Mammogram — left cranio-caudal. 32-year-old patient.
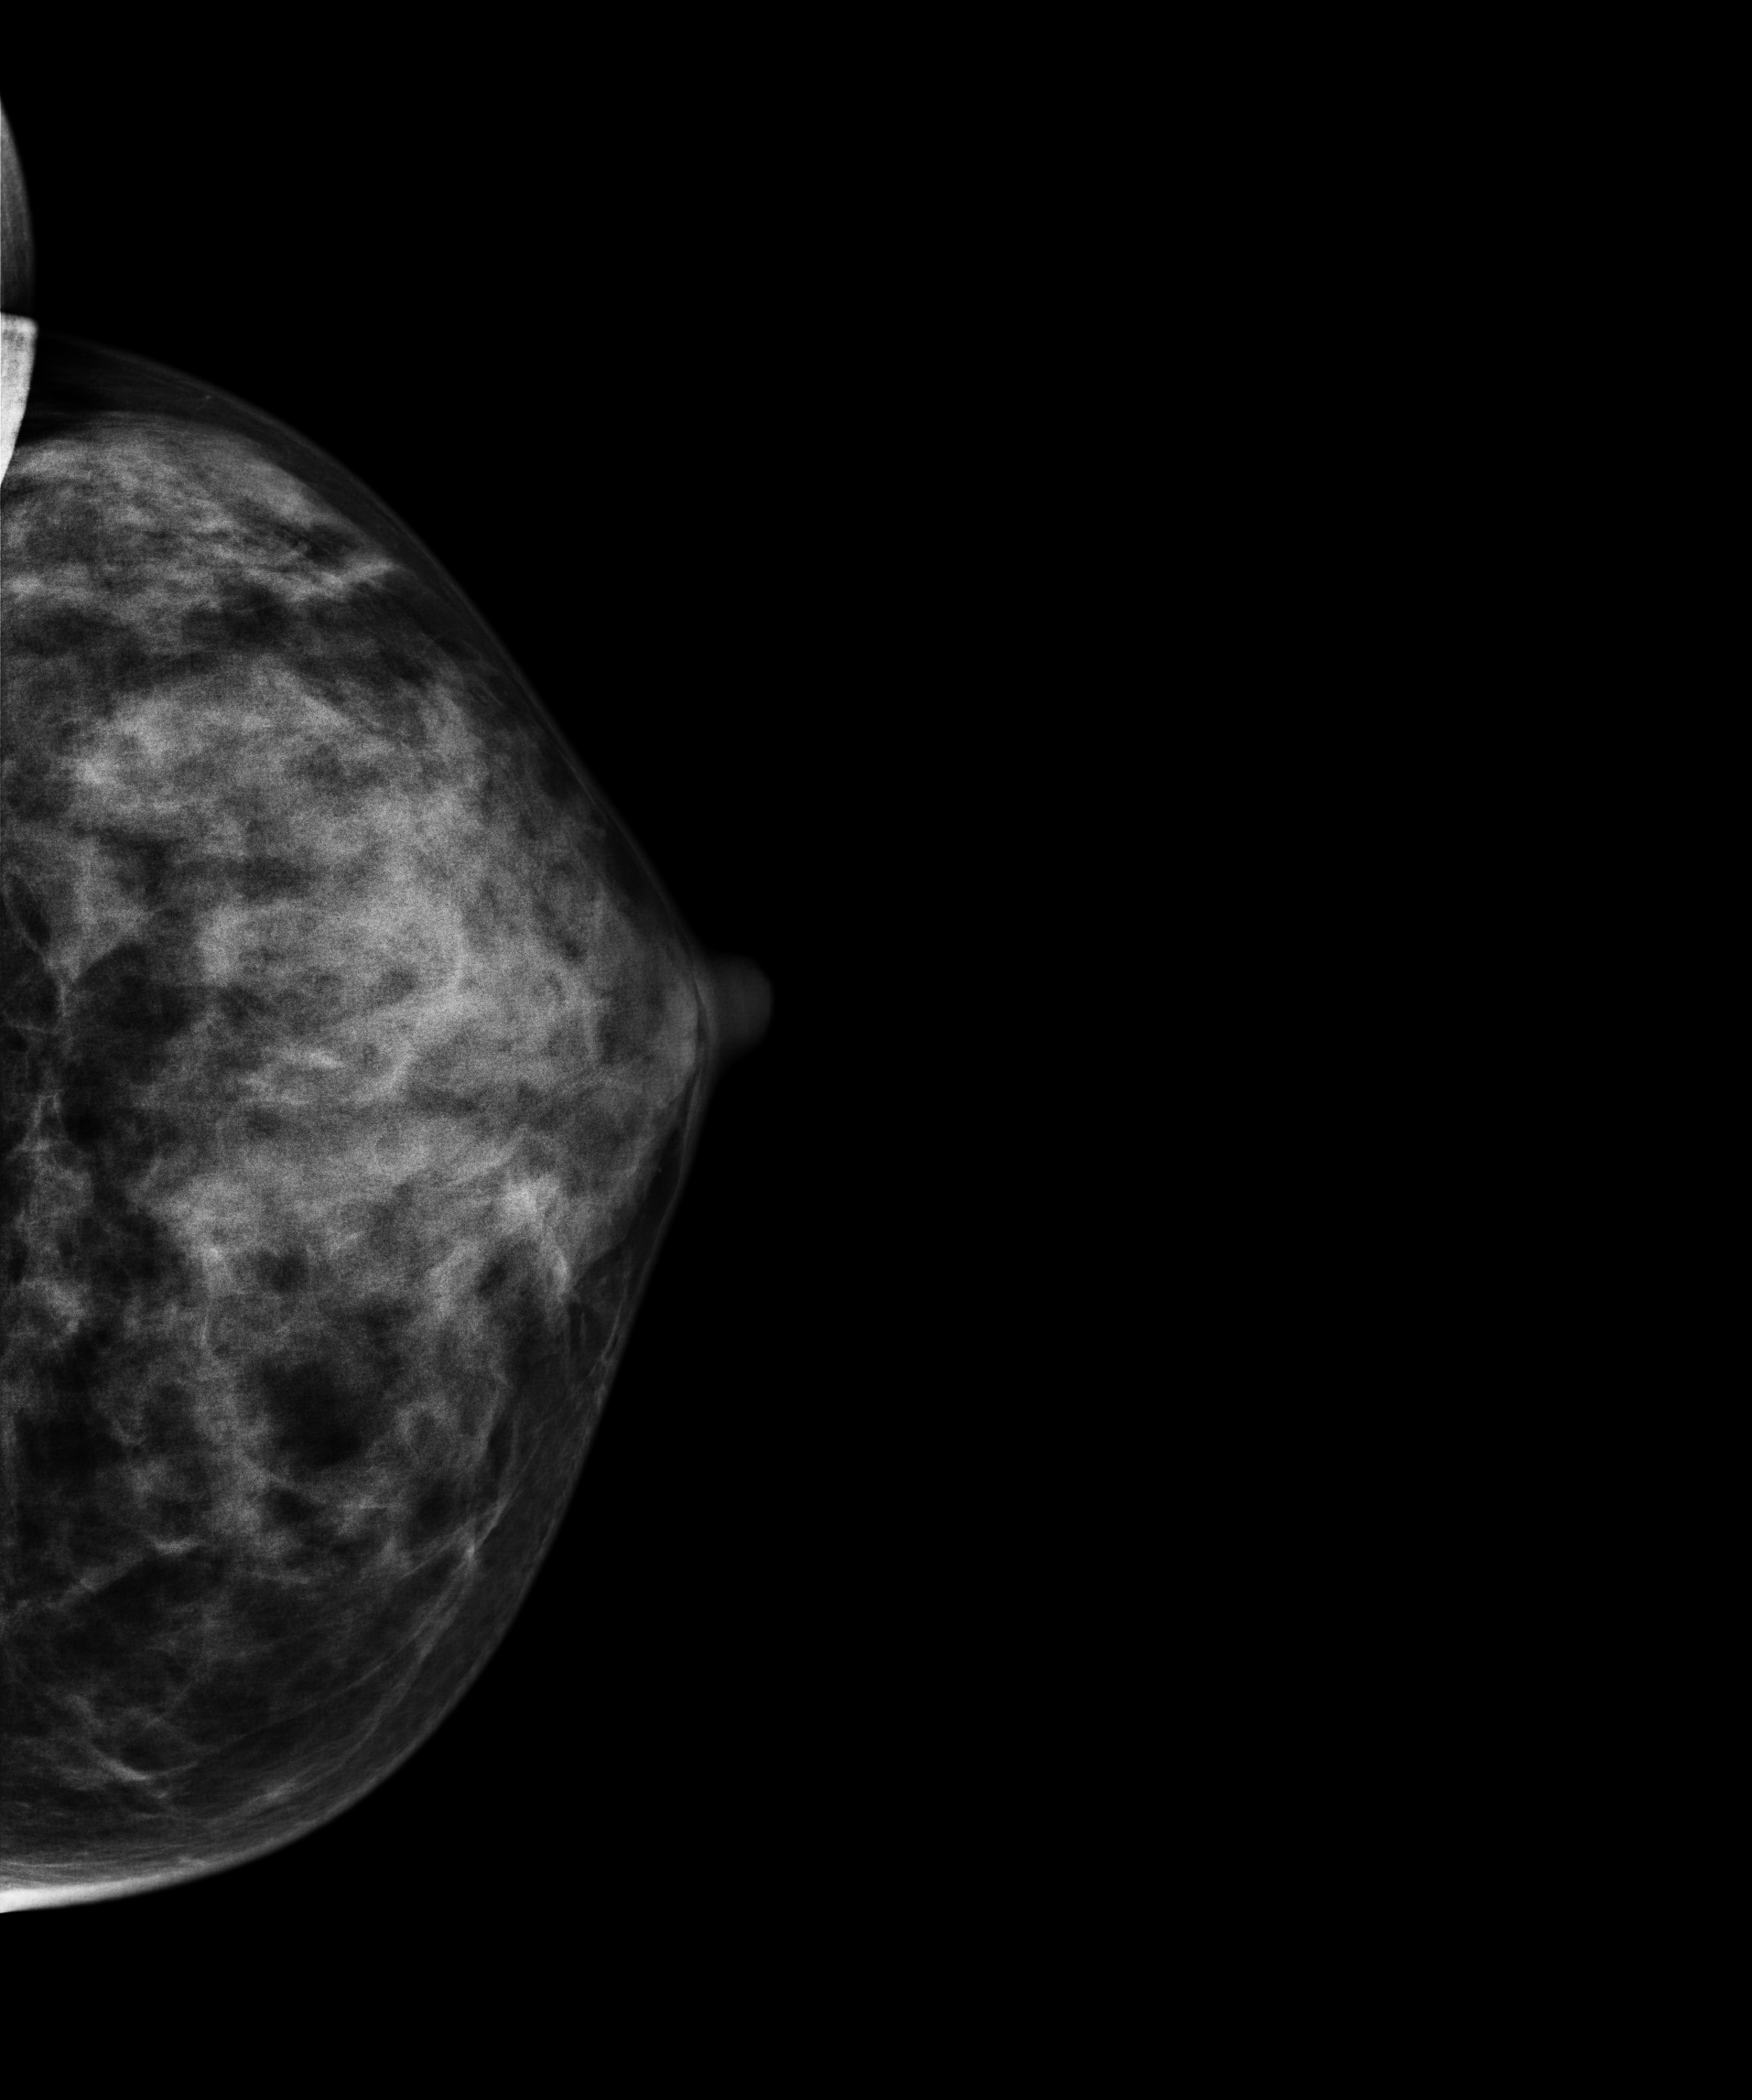
Contralateral breast — no documented abnormality on this side.